Digital mammography. Right breast, medio-lateral oblique projection. 45-year-old patient.
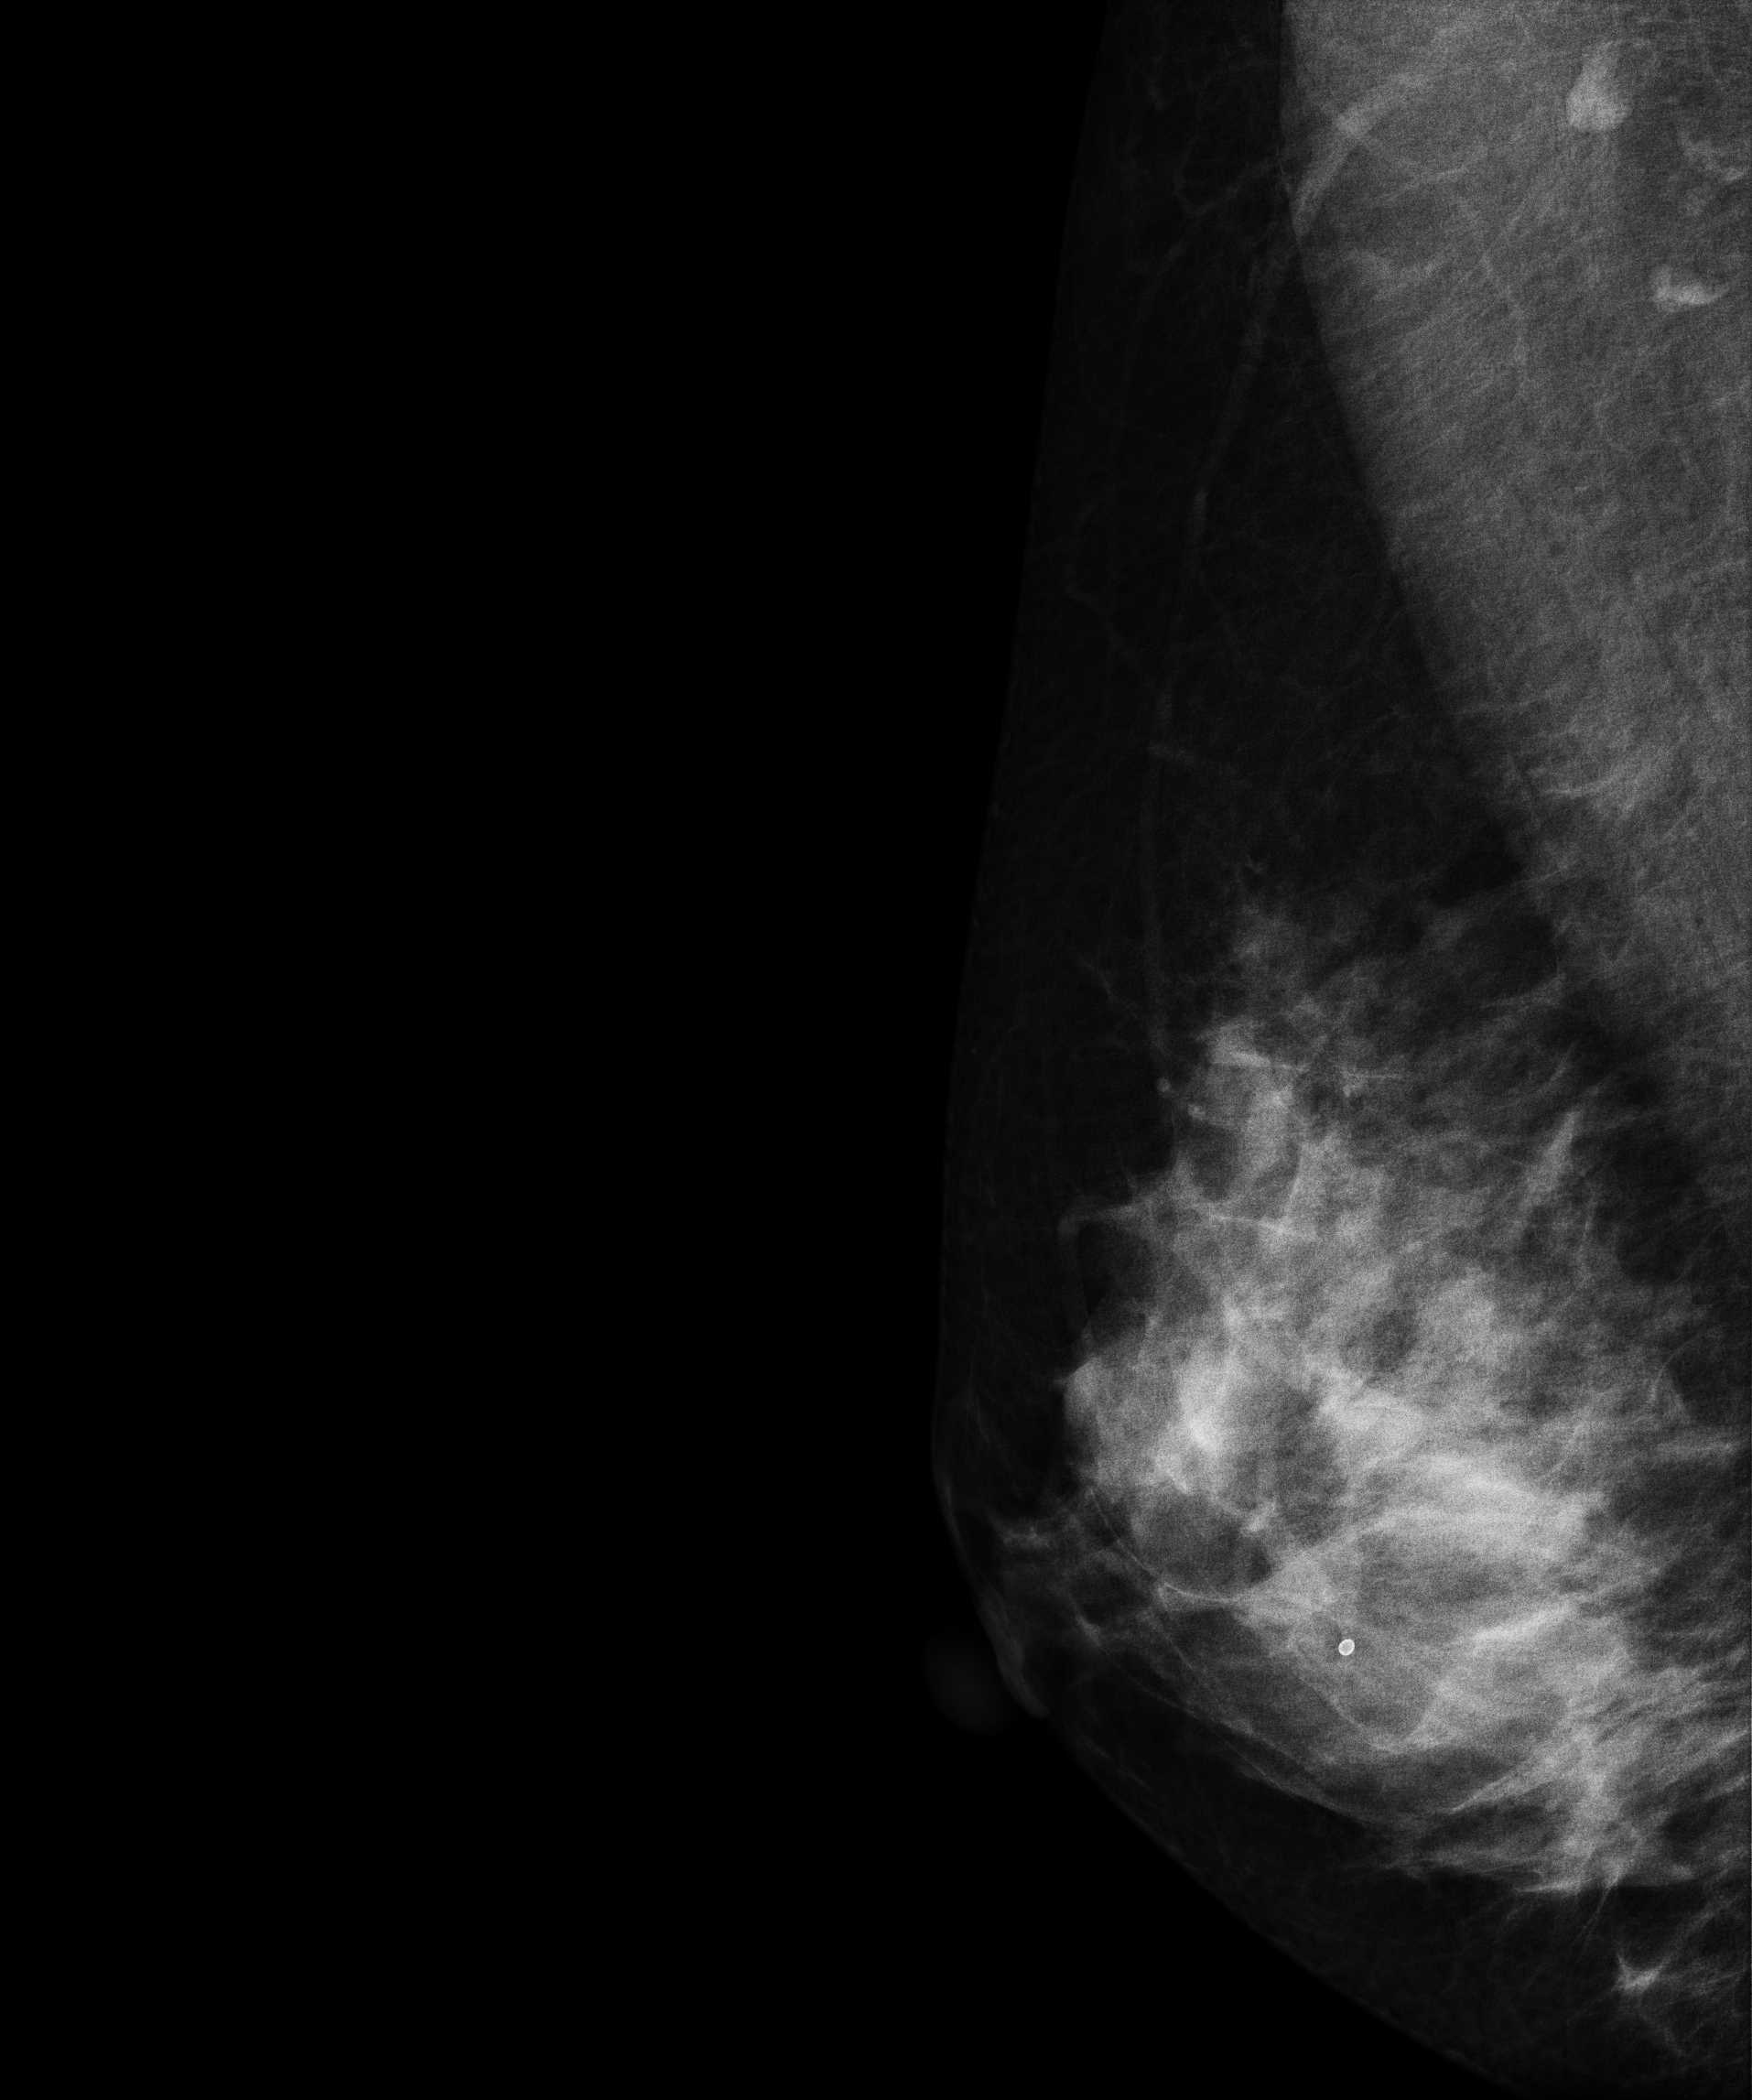
This breast has a mass, biopsy-proven malignant. Molecular subtype: luminal A.